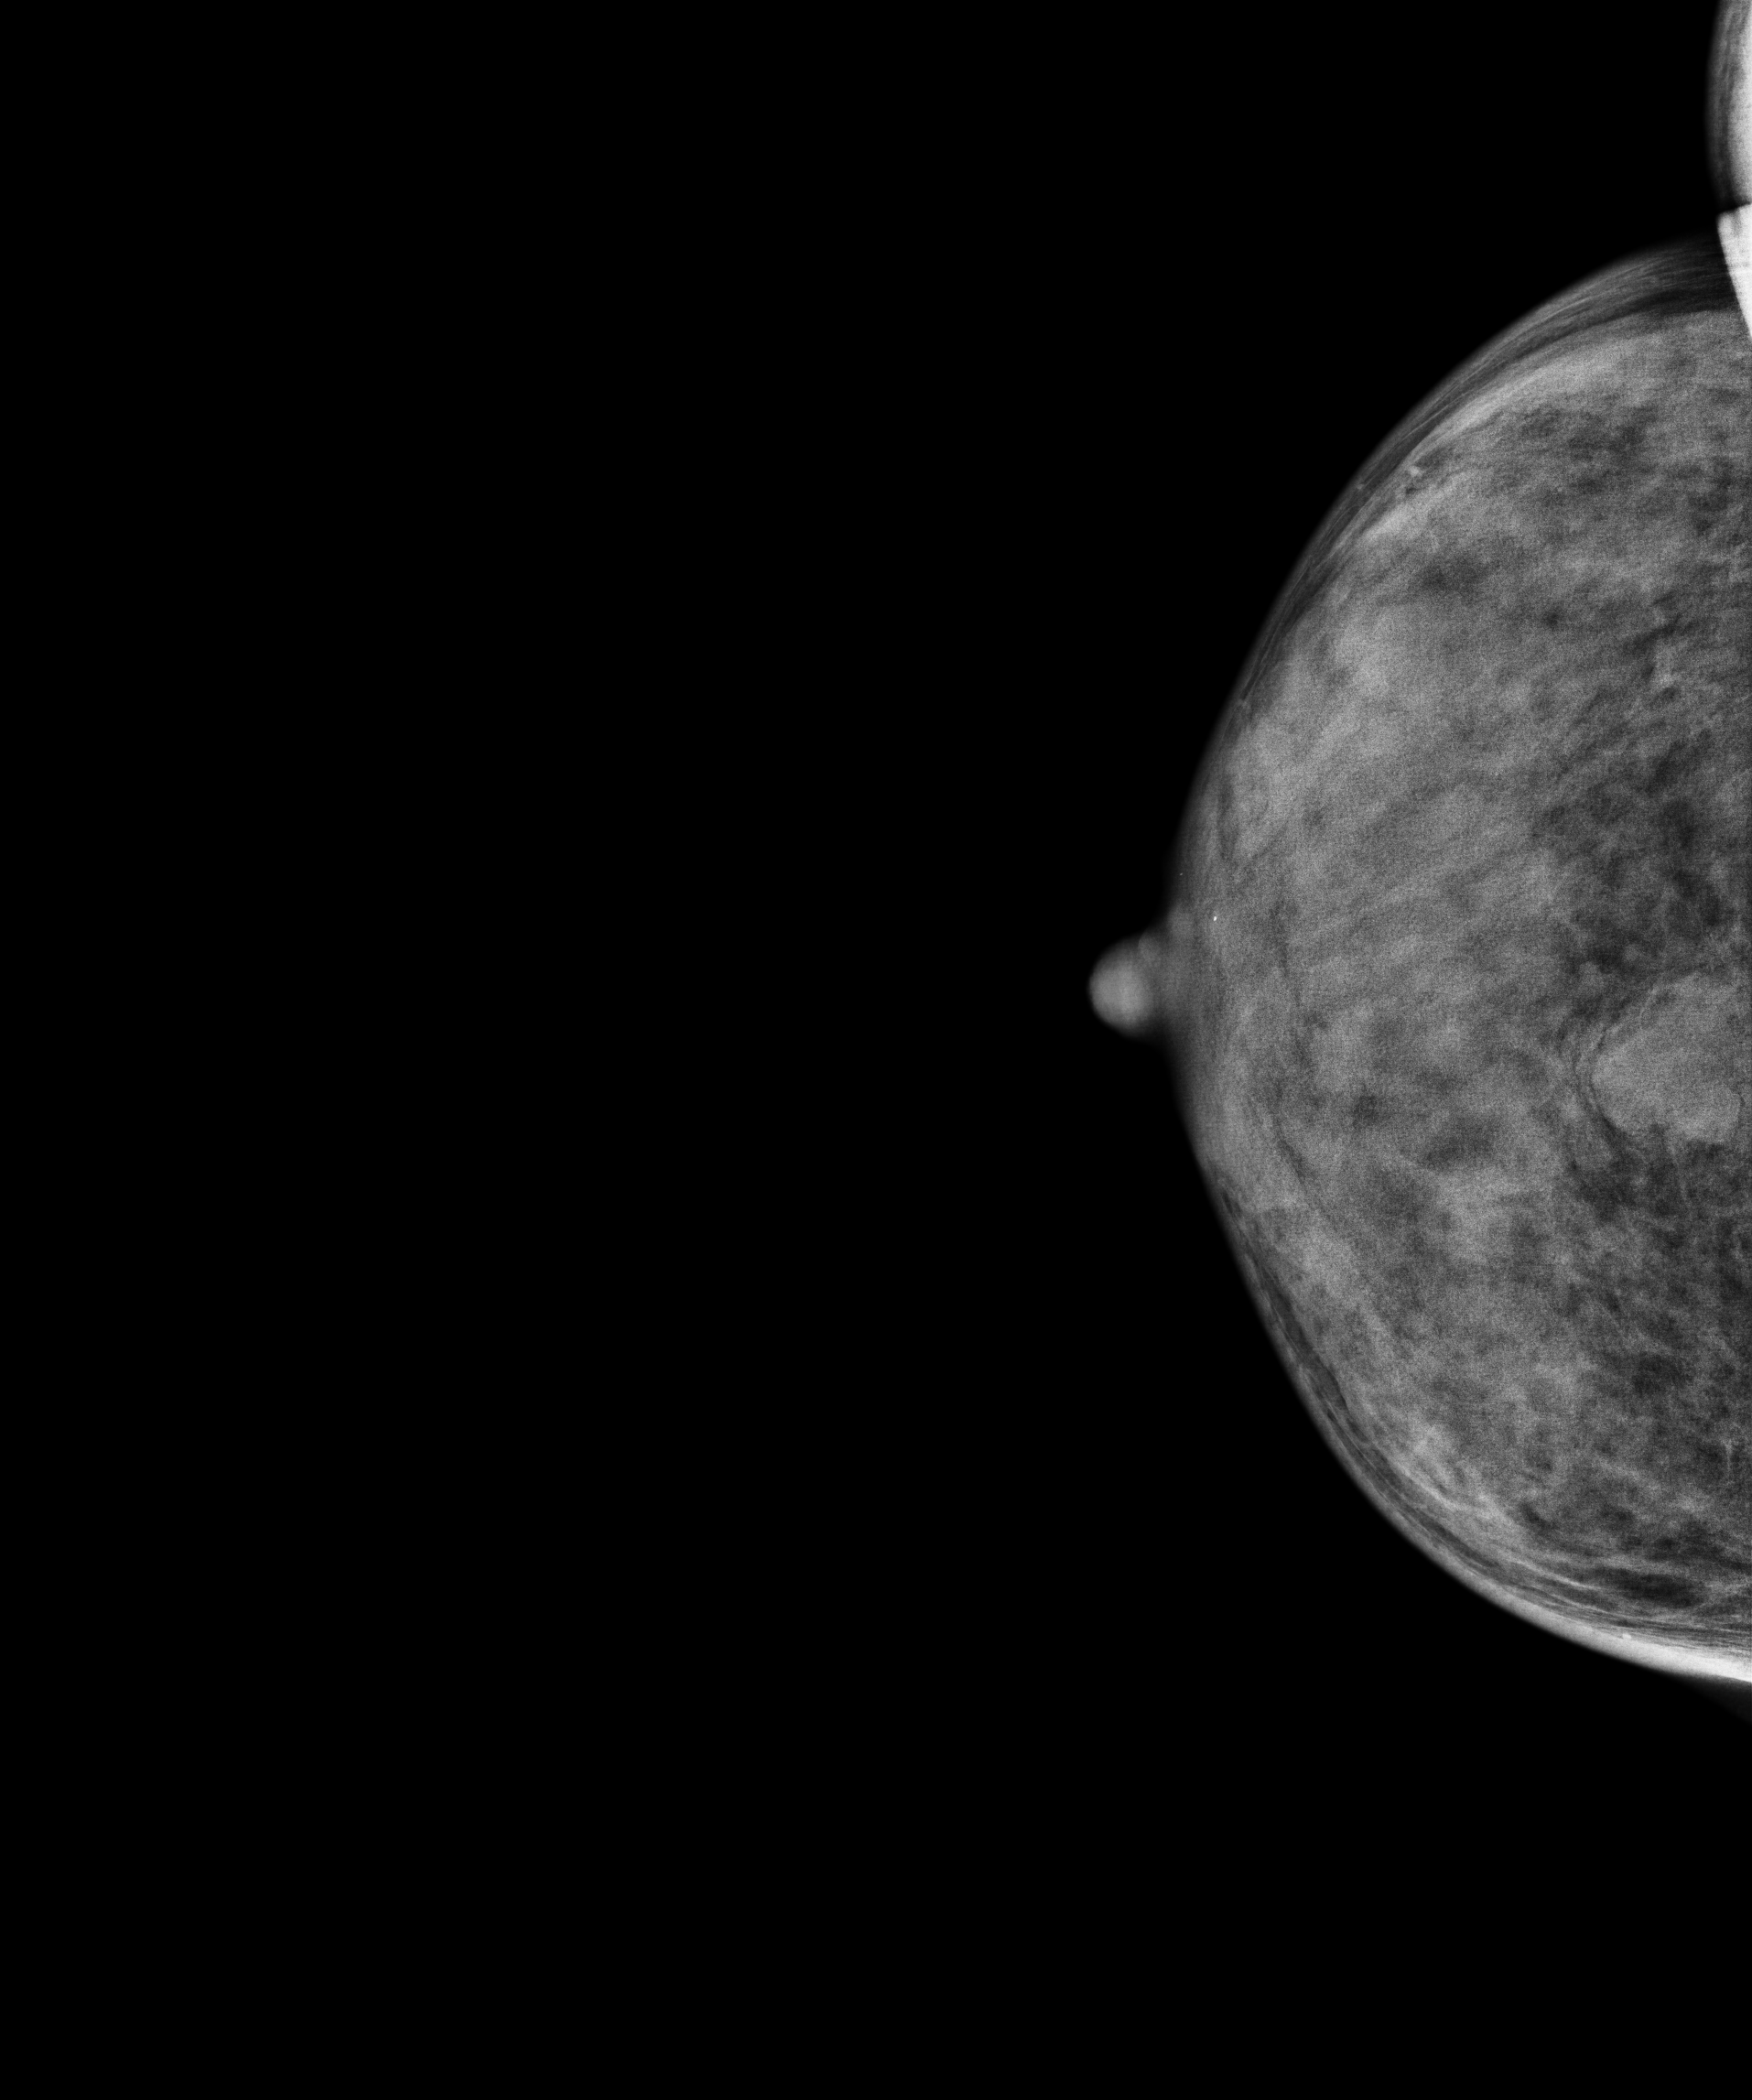
Cranio-caudal mammogram of the right breast. 31 y/o patient.
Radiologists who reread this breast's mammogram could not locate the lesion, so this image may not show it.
This breast has a mass, biopsy-proven benign.